Digital mammography. Right breast, medio-lateral oblique projection. 50-year-old patient.
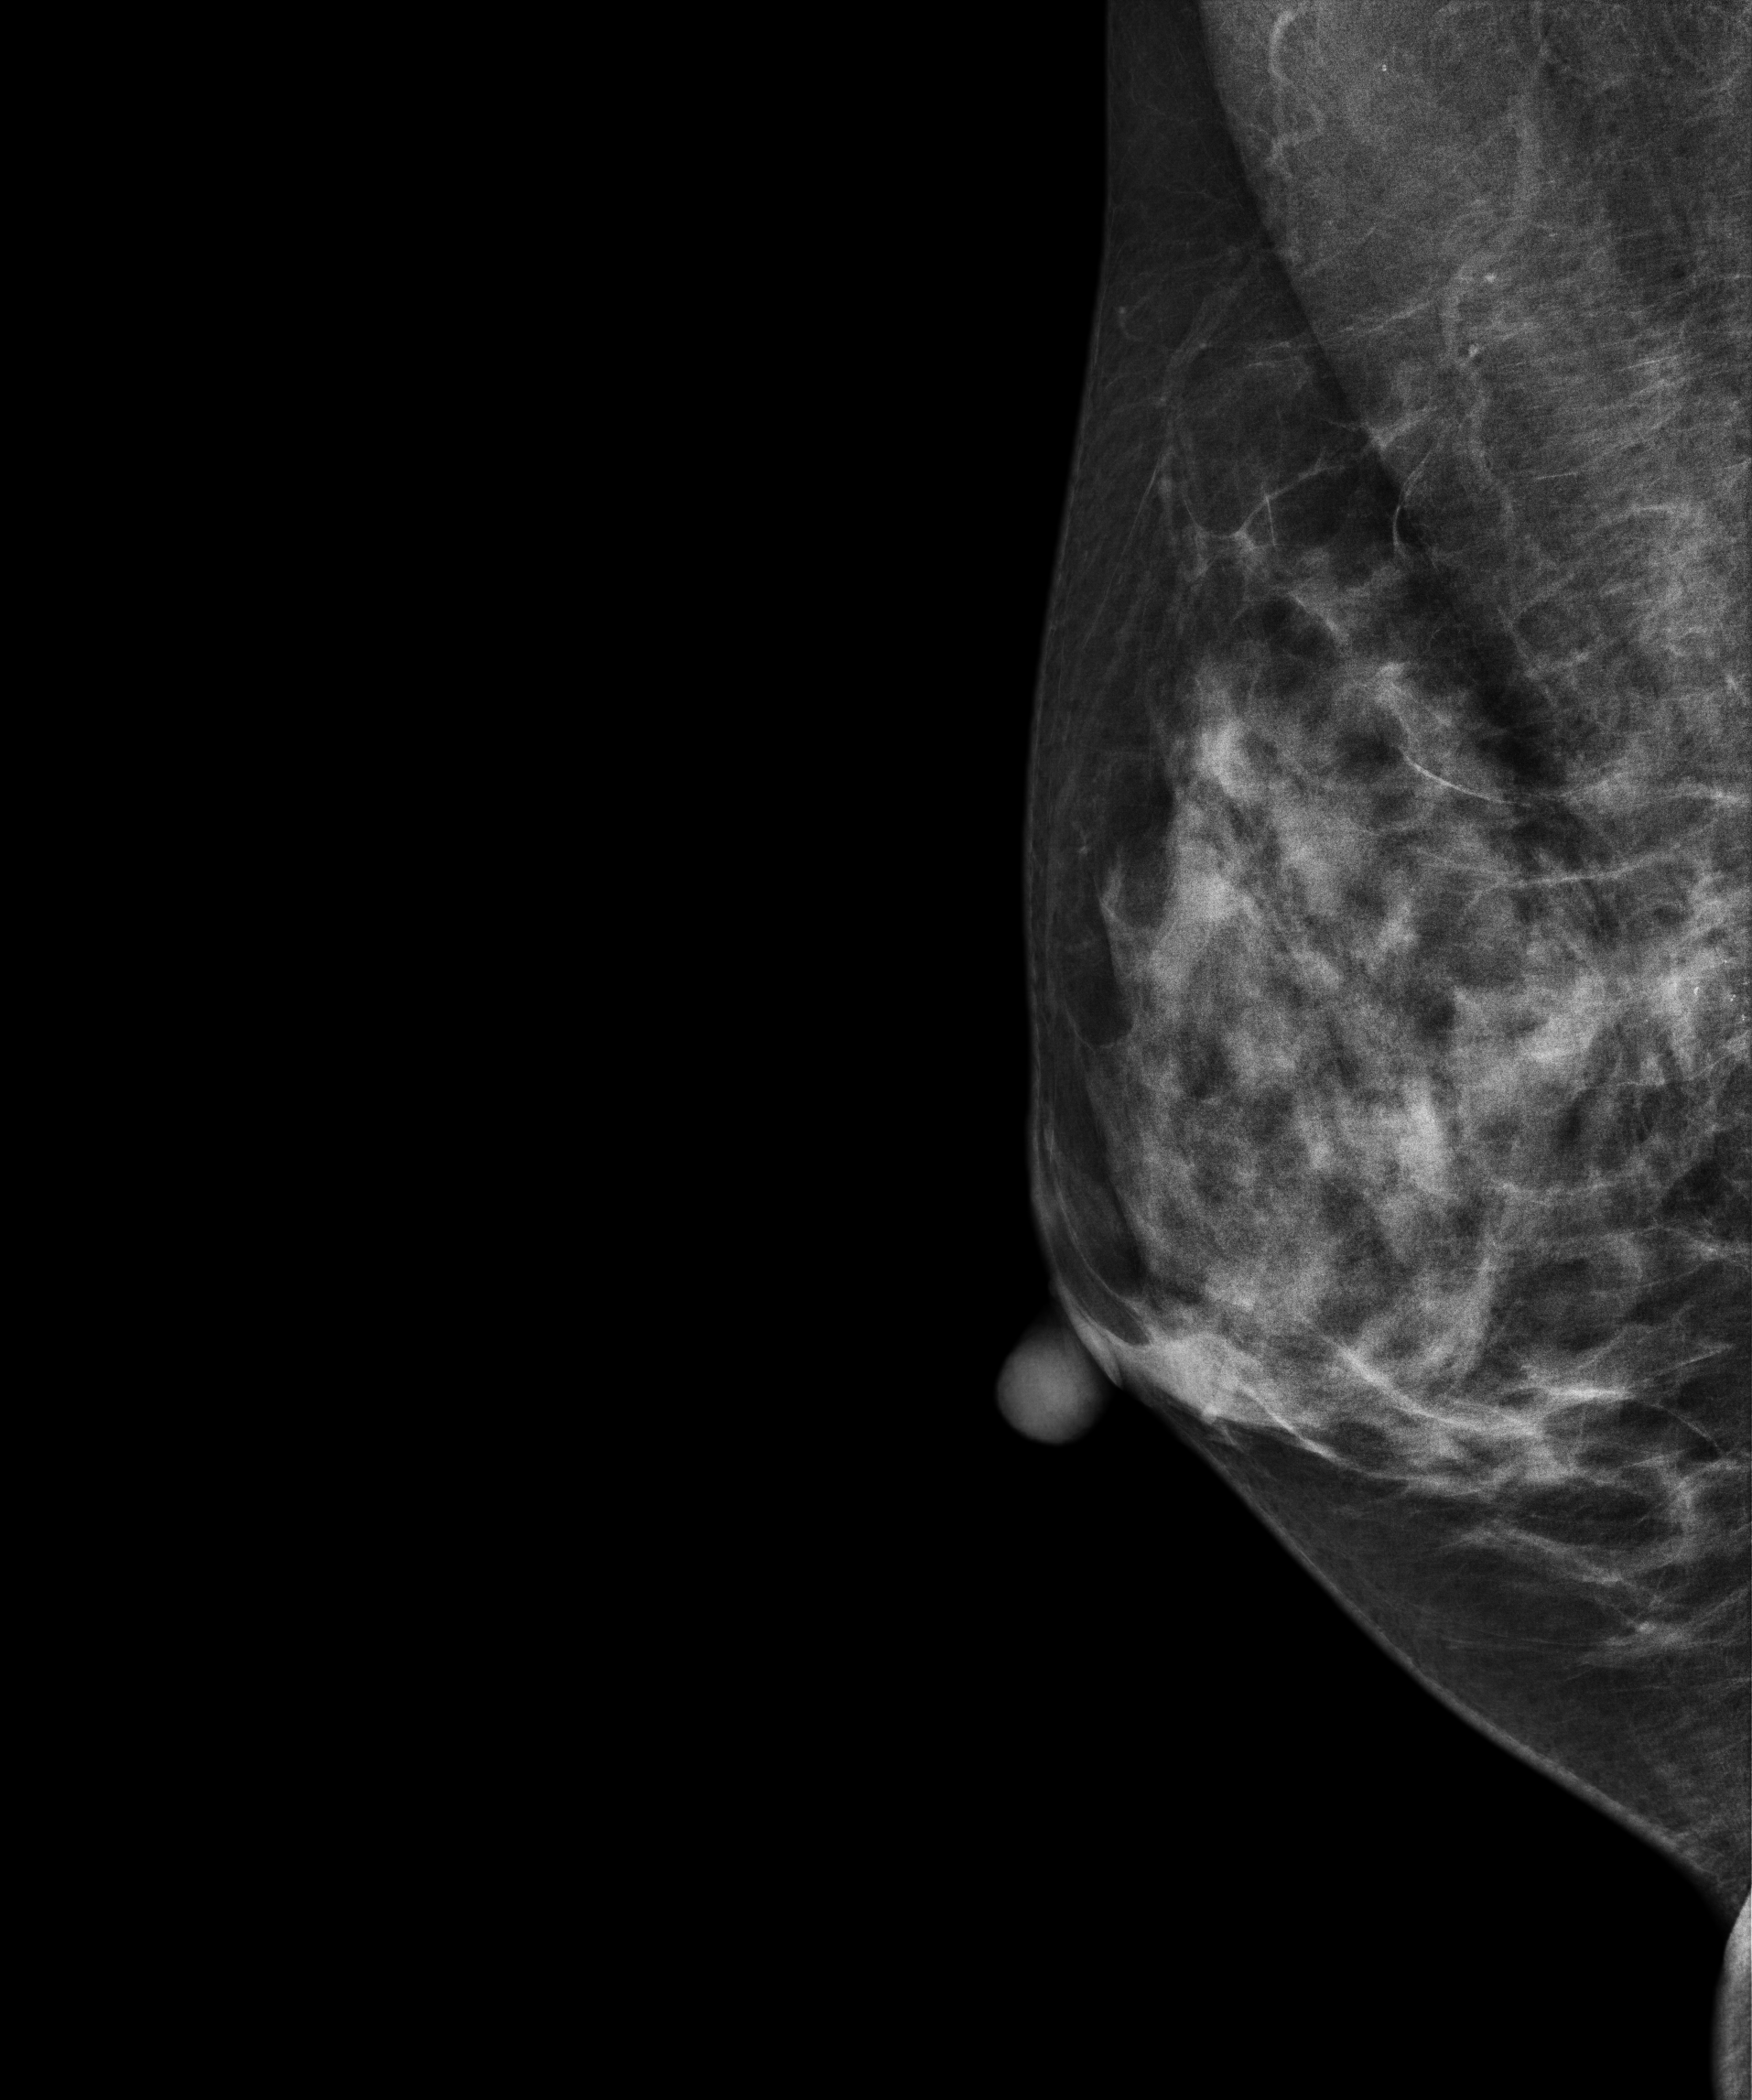
This breast has a mass and calcifications, biopsy-confirmed malignant.